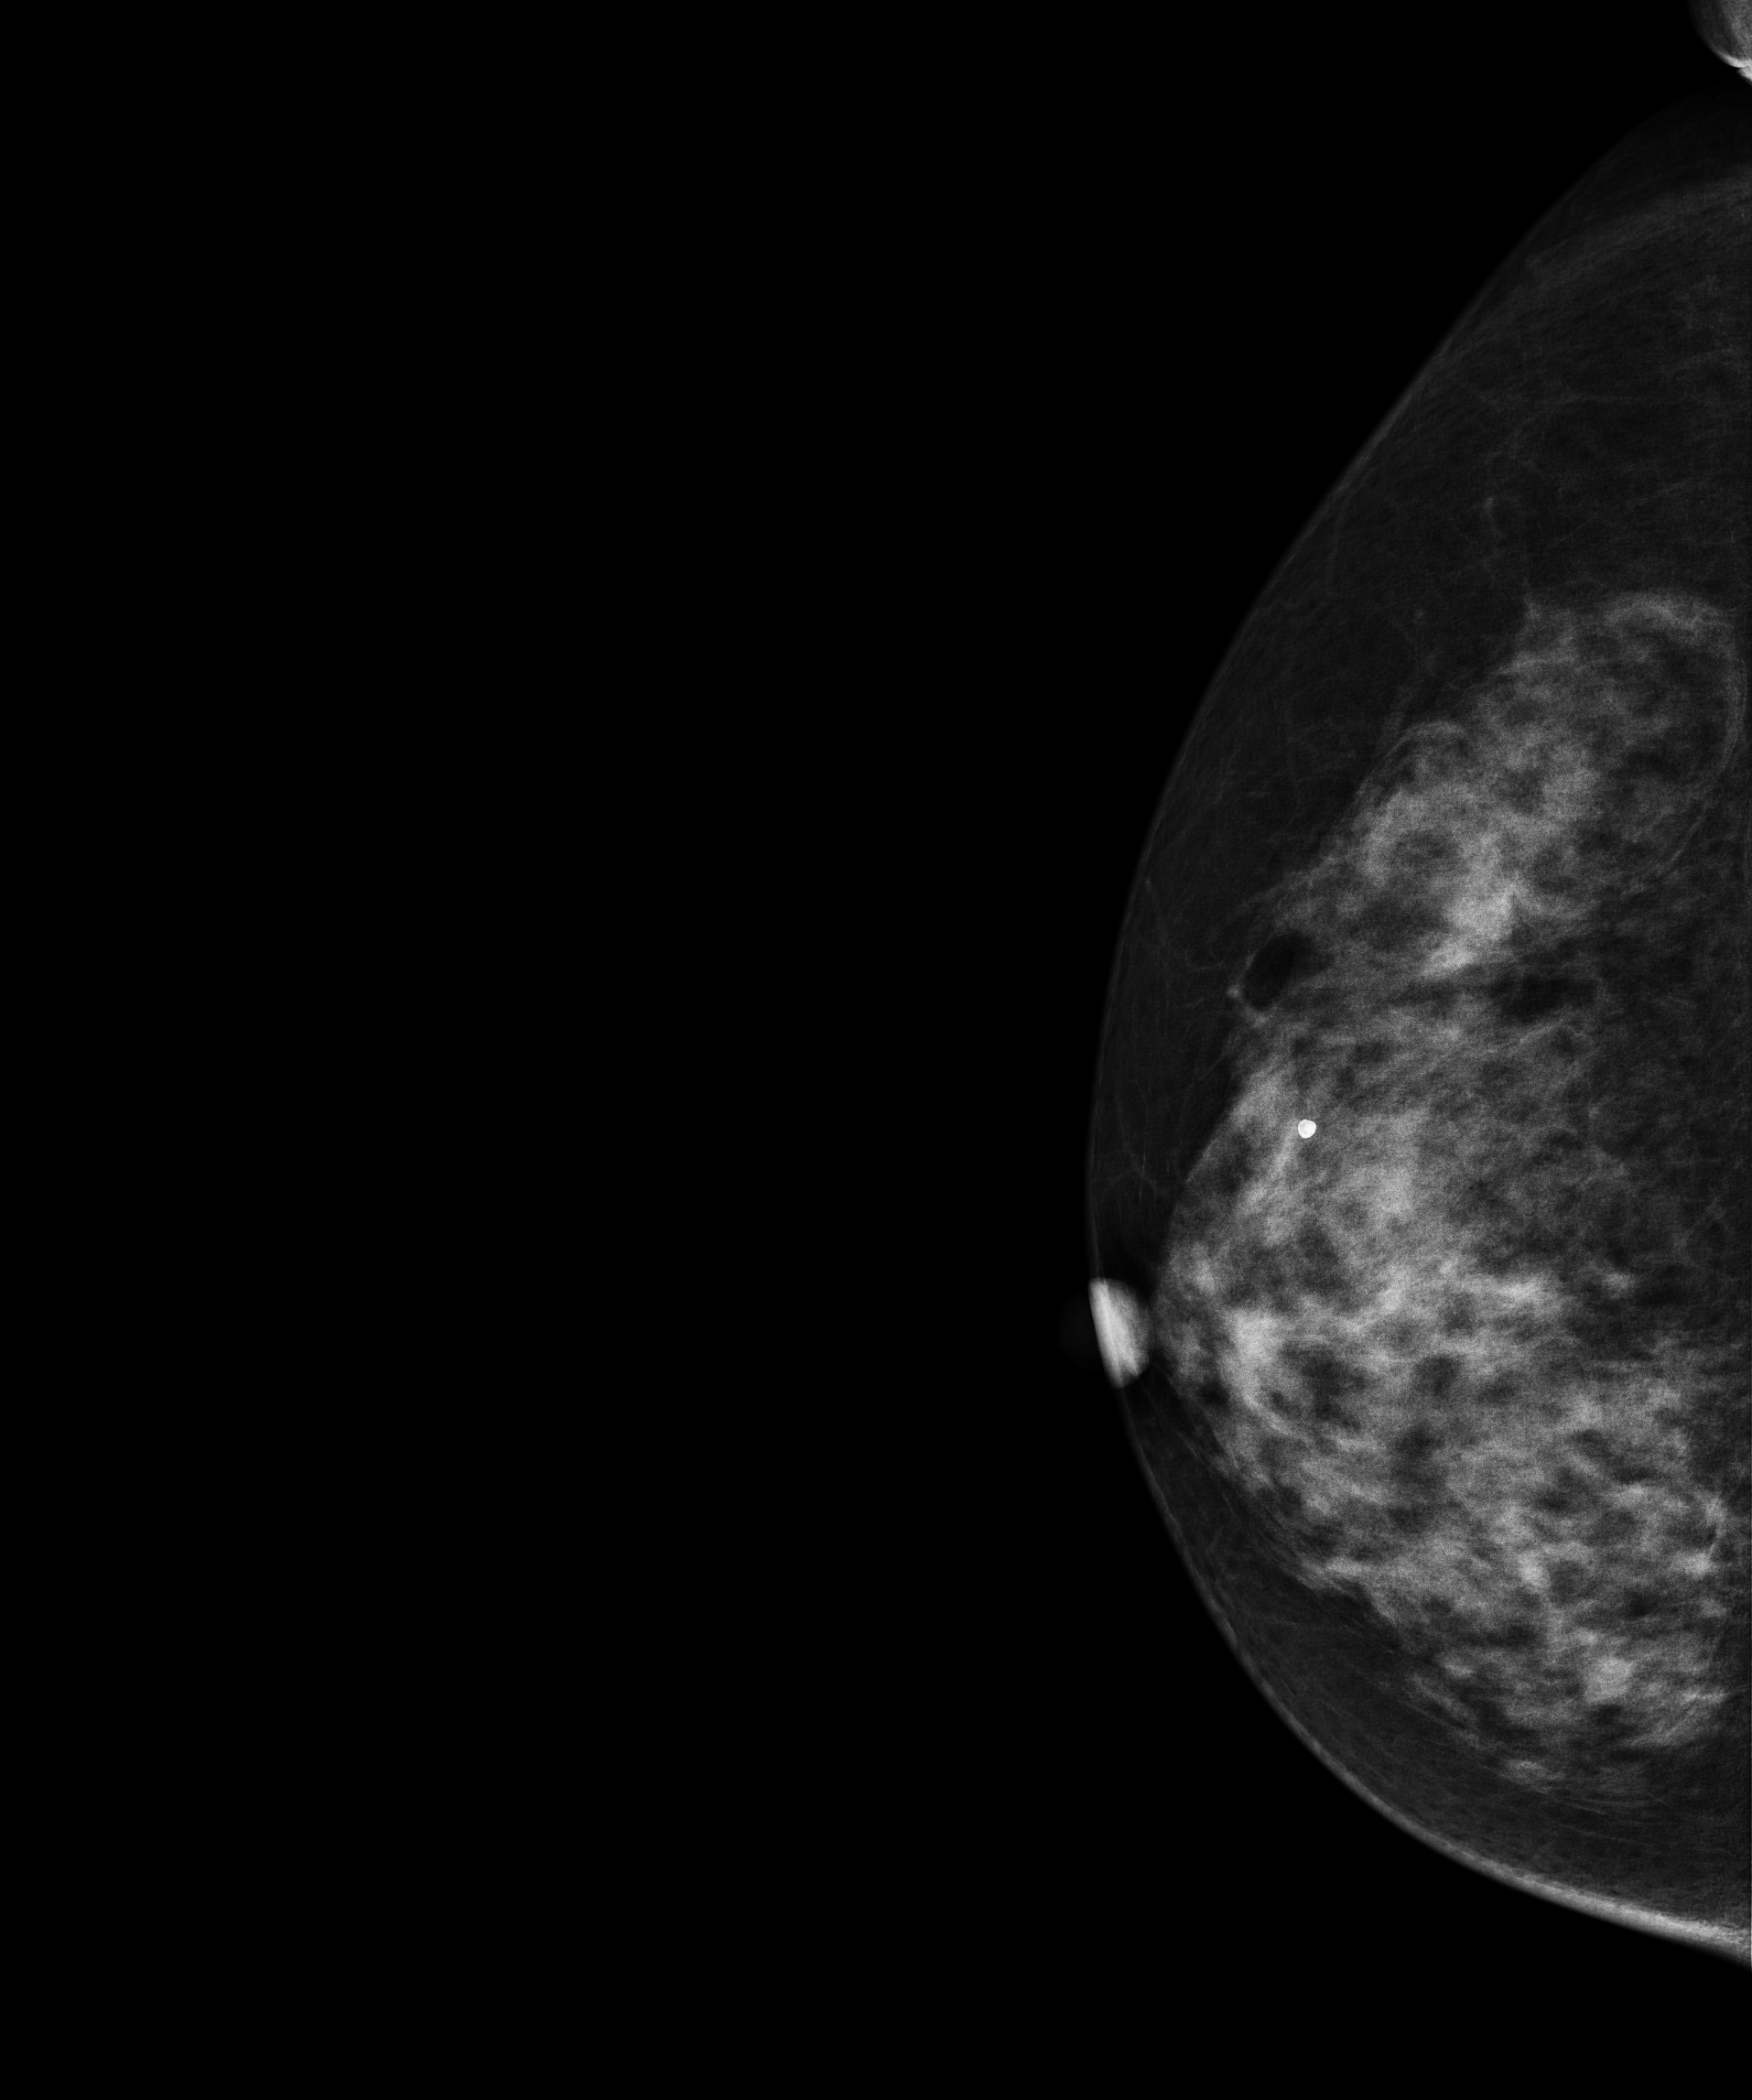
CC mammogram of the right breast. Patient age 61.
Contralateral breast — no documented abnormality on this side.